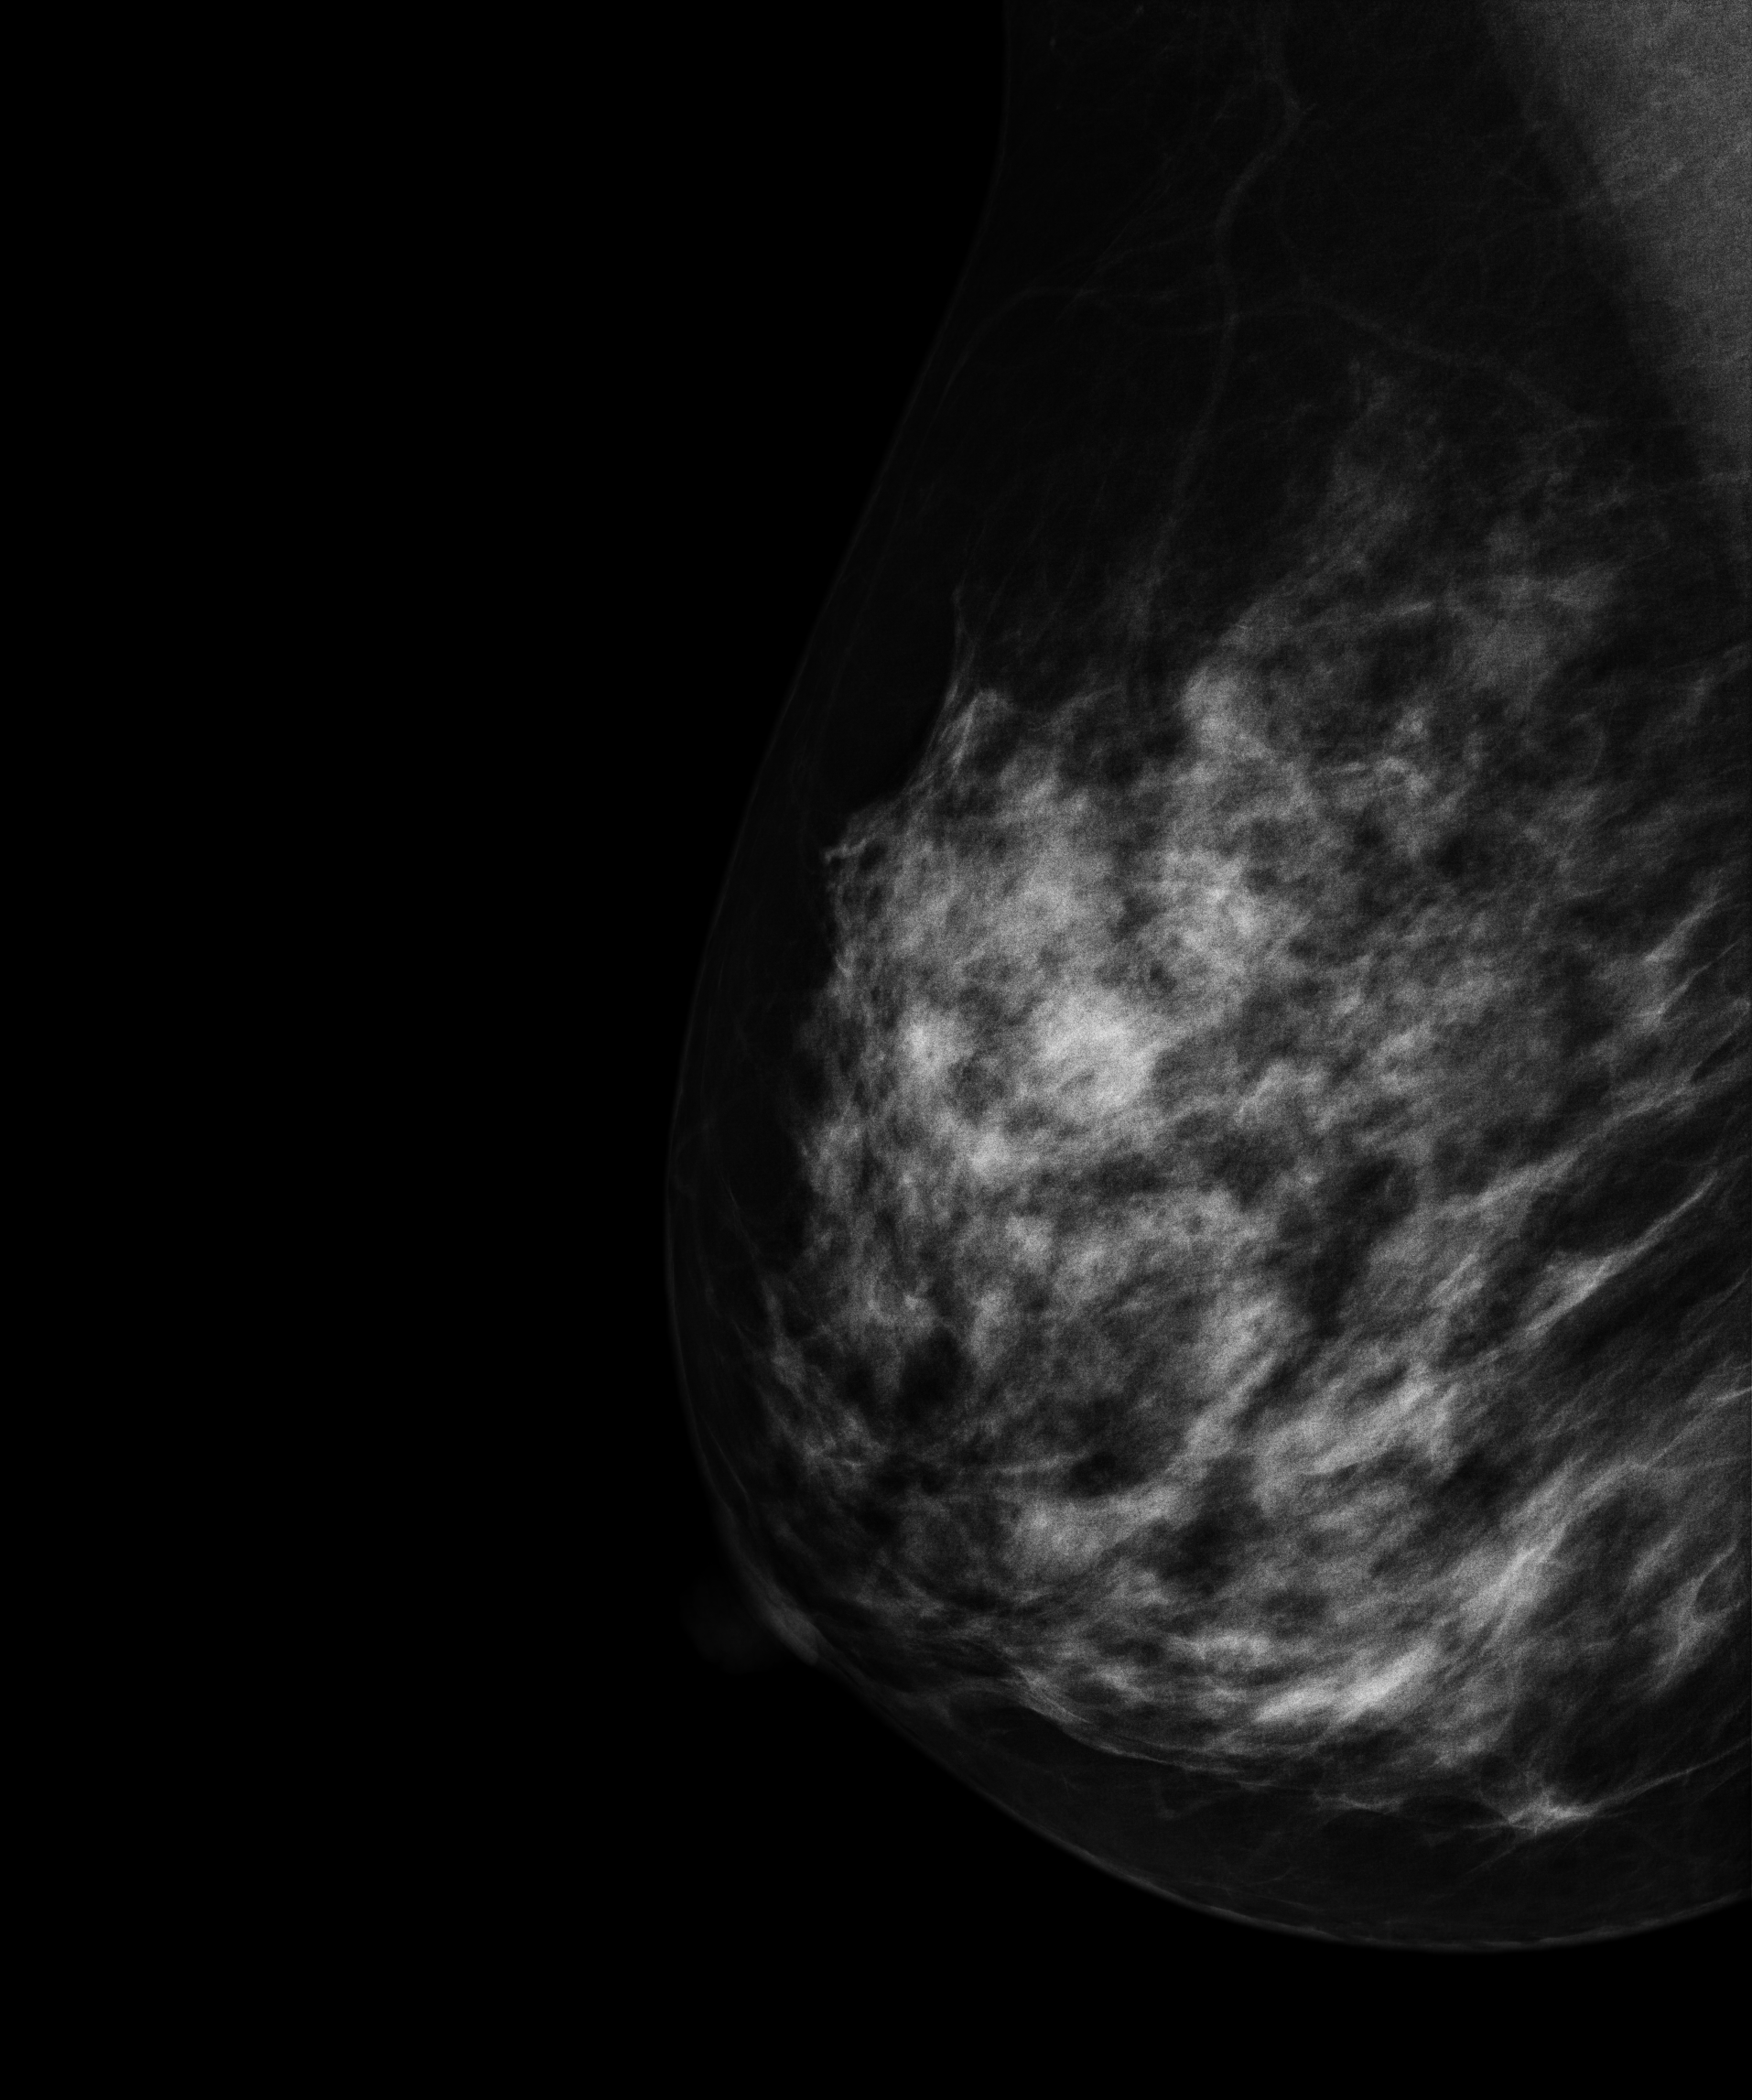
Mammogram — right MLO. 39 y/o patient.
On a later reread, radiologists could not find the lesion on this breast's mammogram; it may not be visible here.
This breast has a mass, biopsy-proven benign.